Mammogram, left breast, cranio-caudal view. 52-year-old patient.
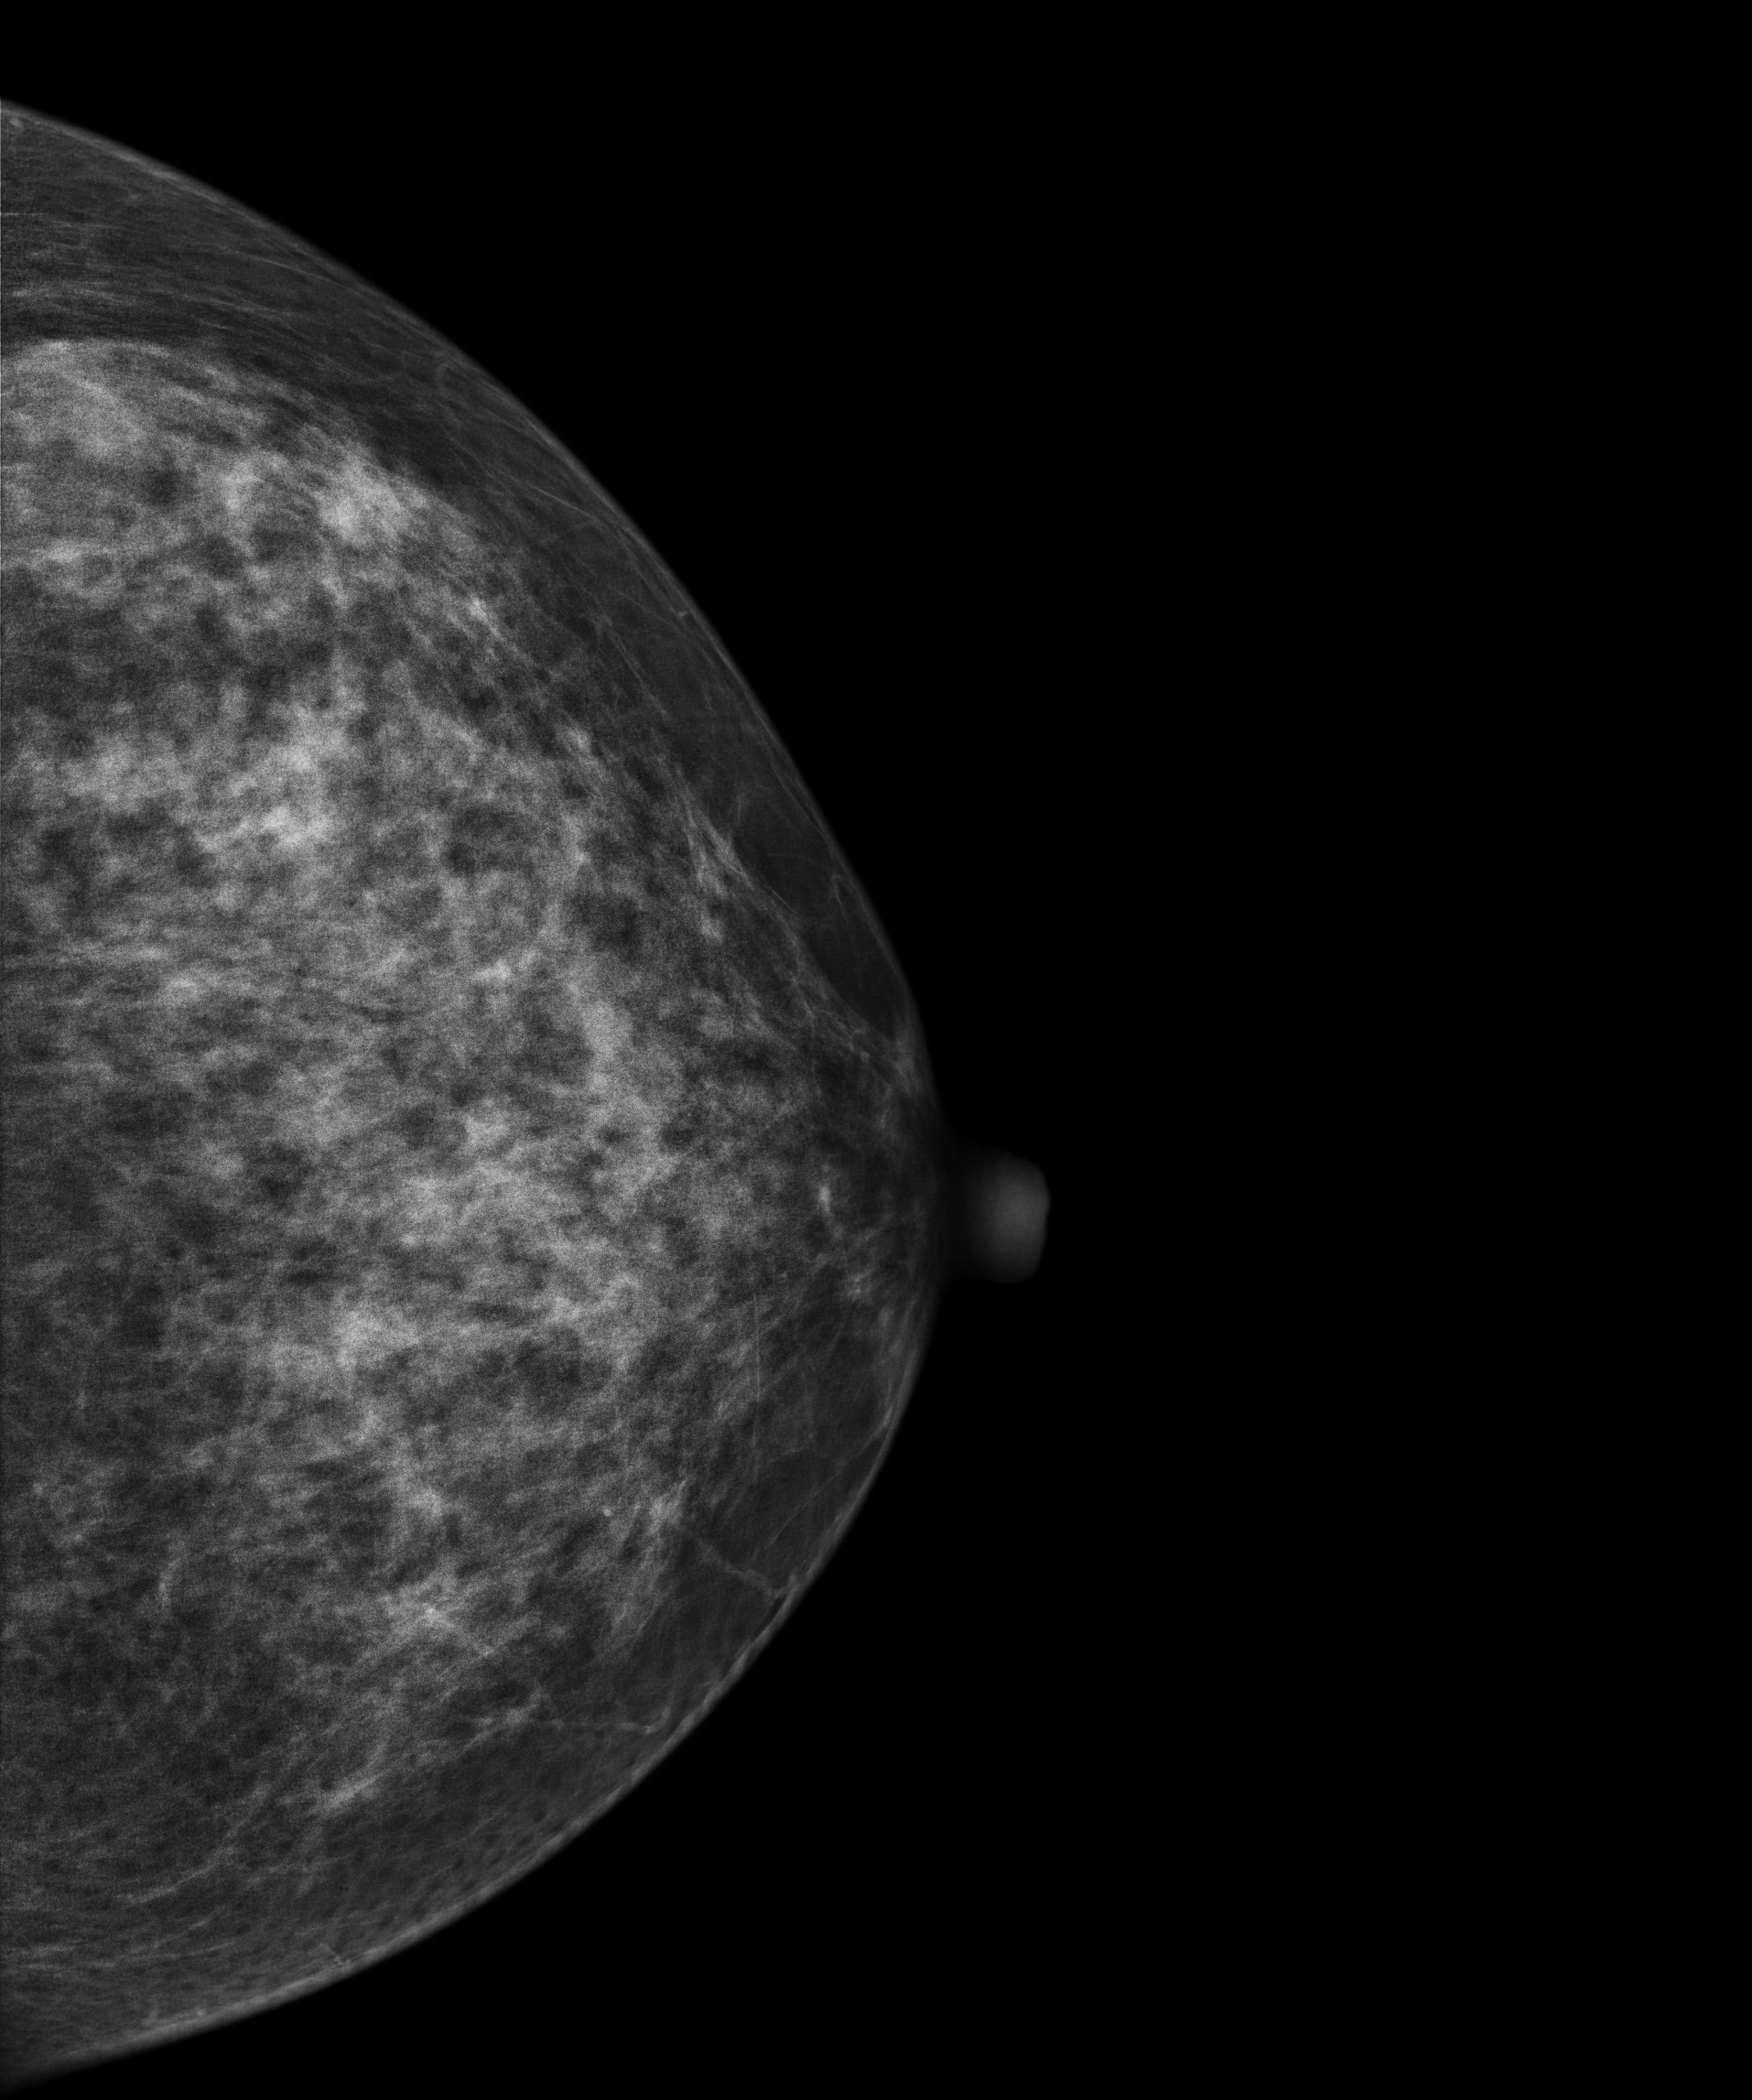
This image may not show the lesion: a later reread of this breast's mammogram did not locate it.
This breast has a mass, histologically confirmed malignant. Molecular subtype: luminal B.